Mammogram — right cranio-caudal. 42-year-old patient.
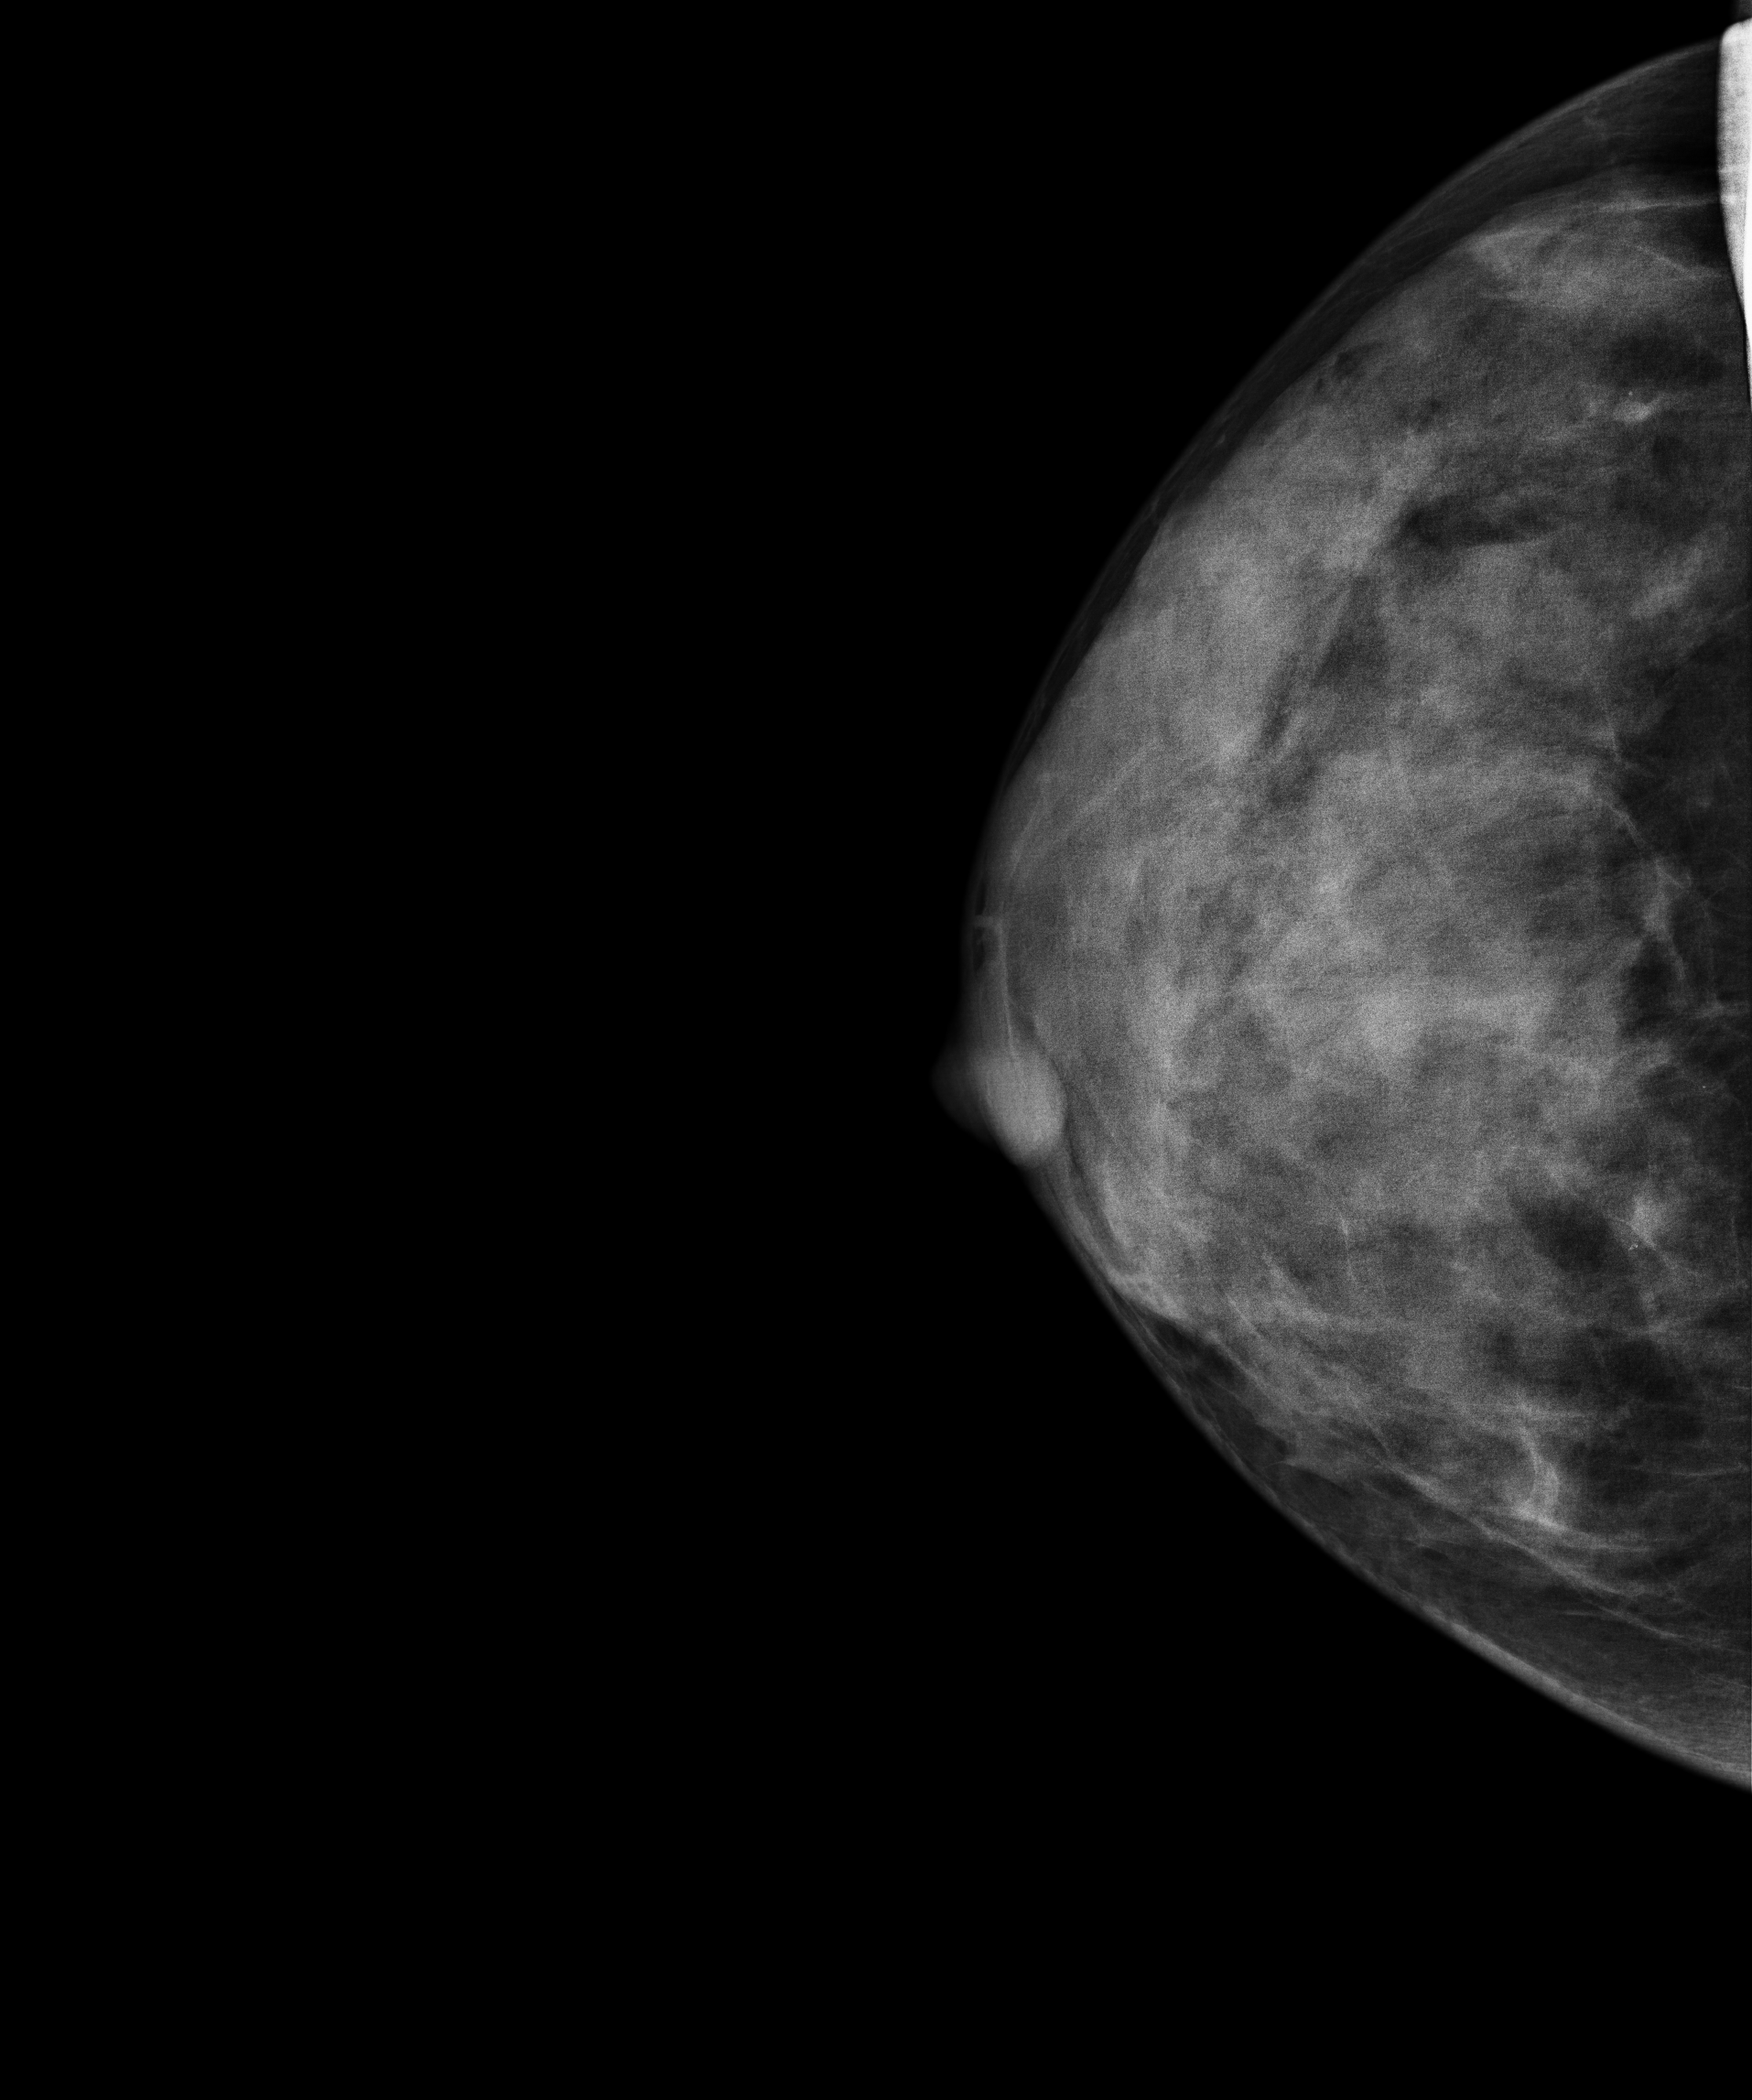
This breast has calcifications, histologically confirmed benign.